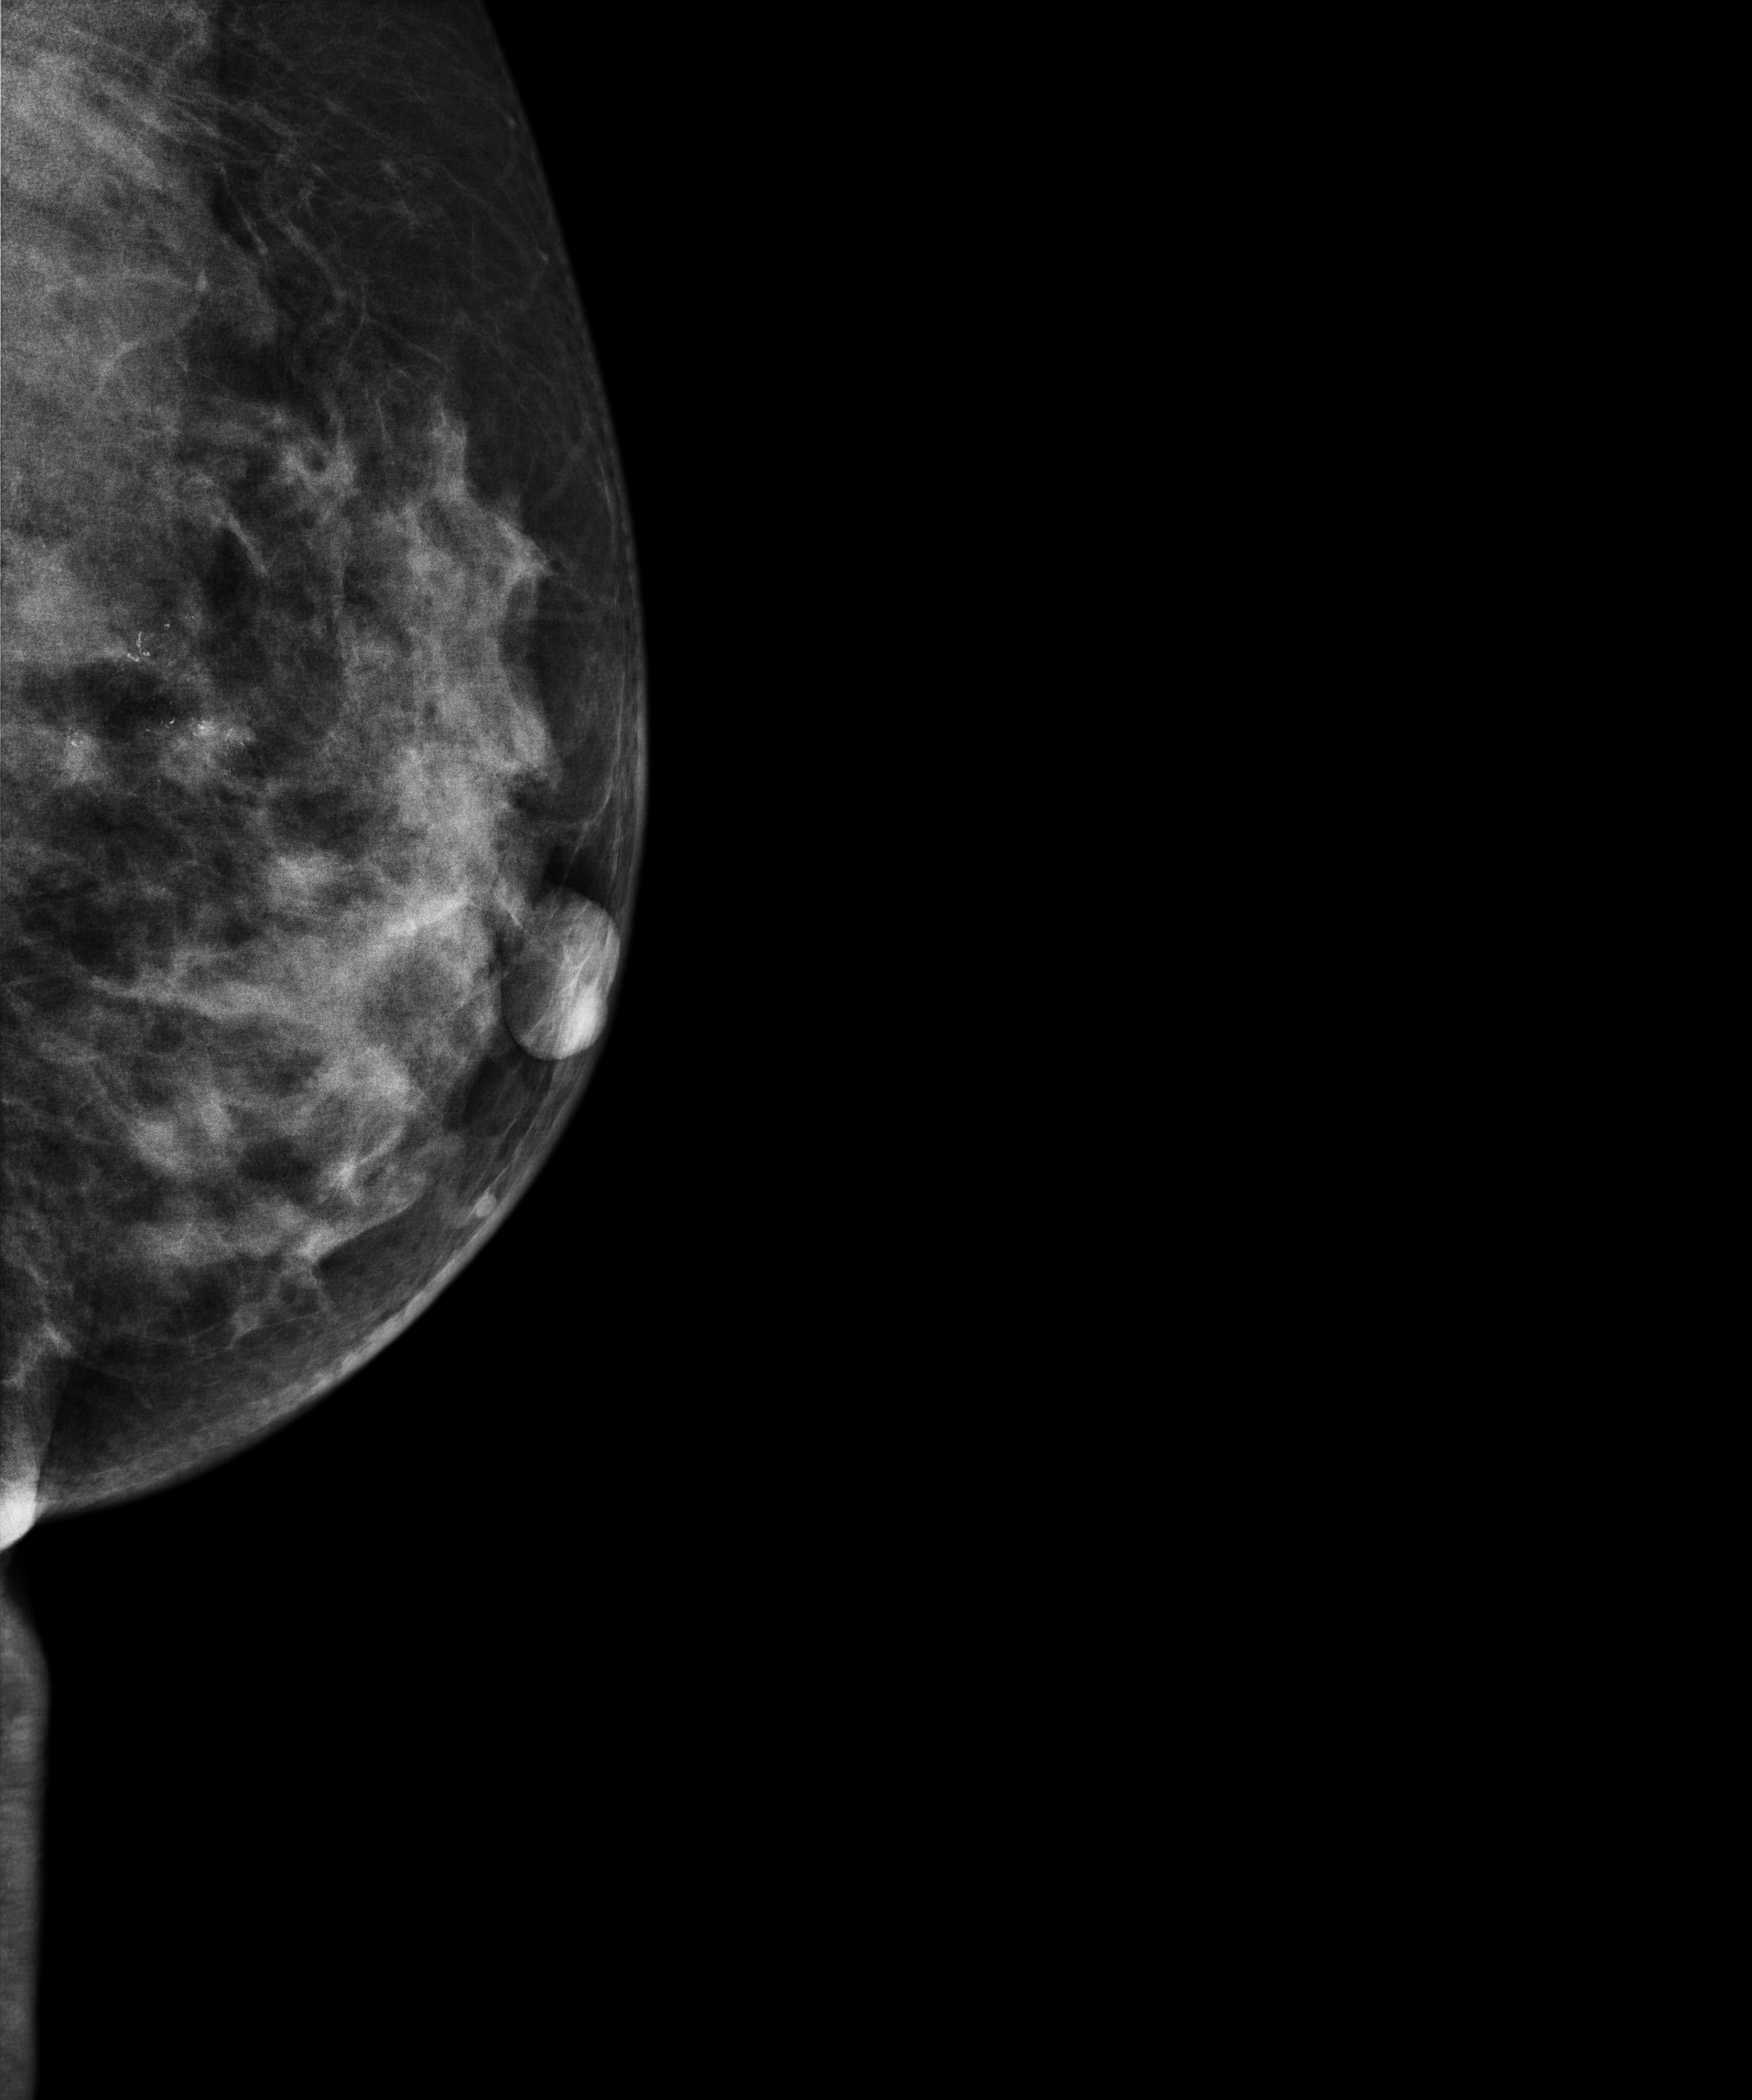
Left-breast mammogram, medio-lateral oblique. 51-year-old patient.
This breast has a mass and calcifications, histologically confirmed malignant. Molecular subtype: luminal B.